Mammogram, left breast, cranio-caudal view. Patient age 40.
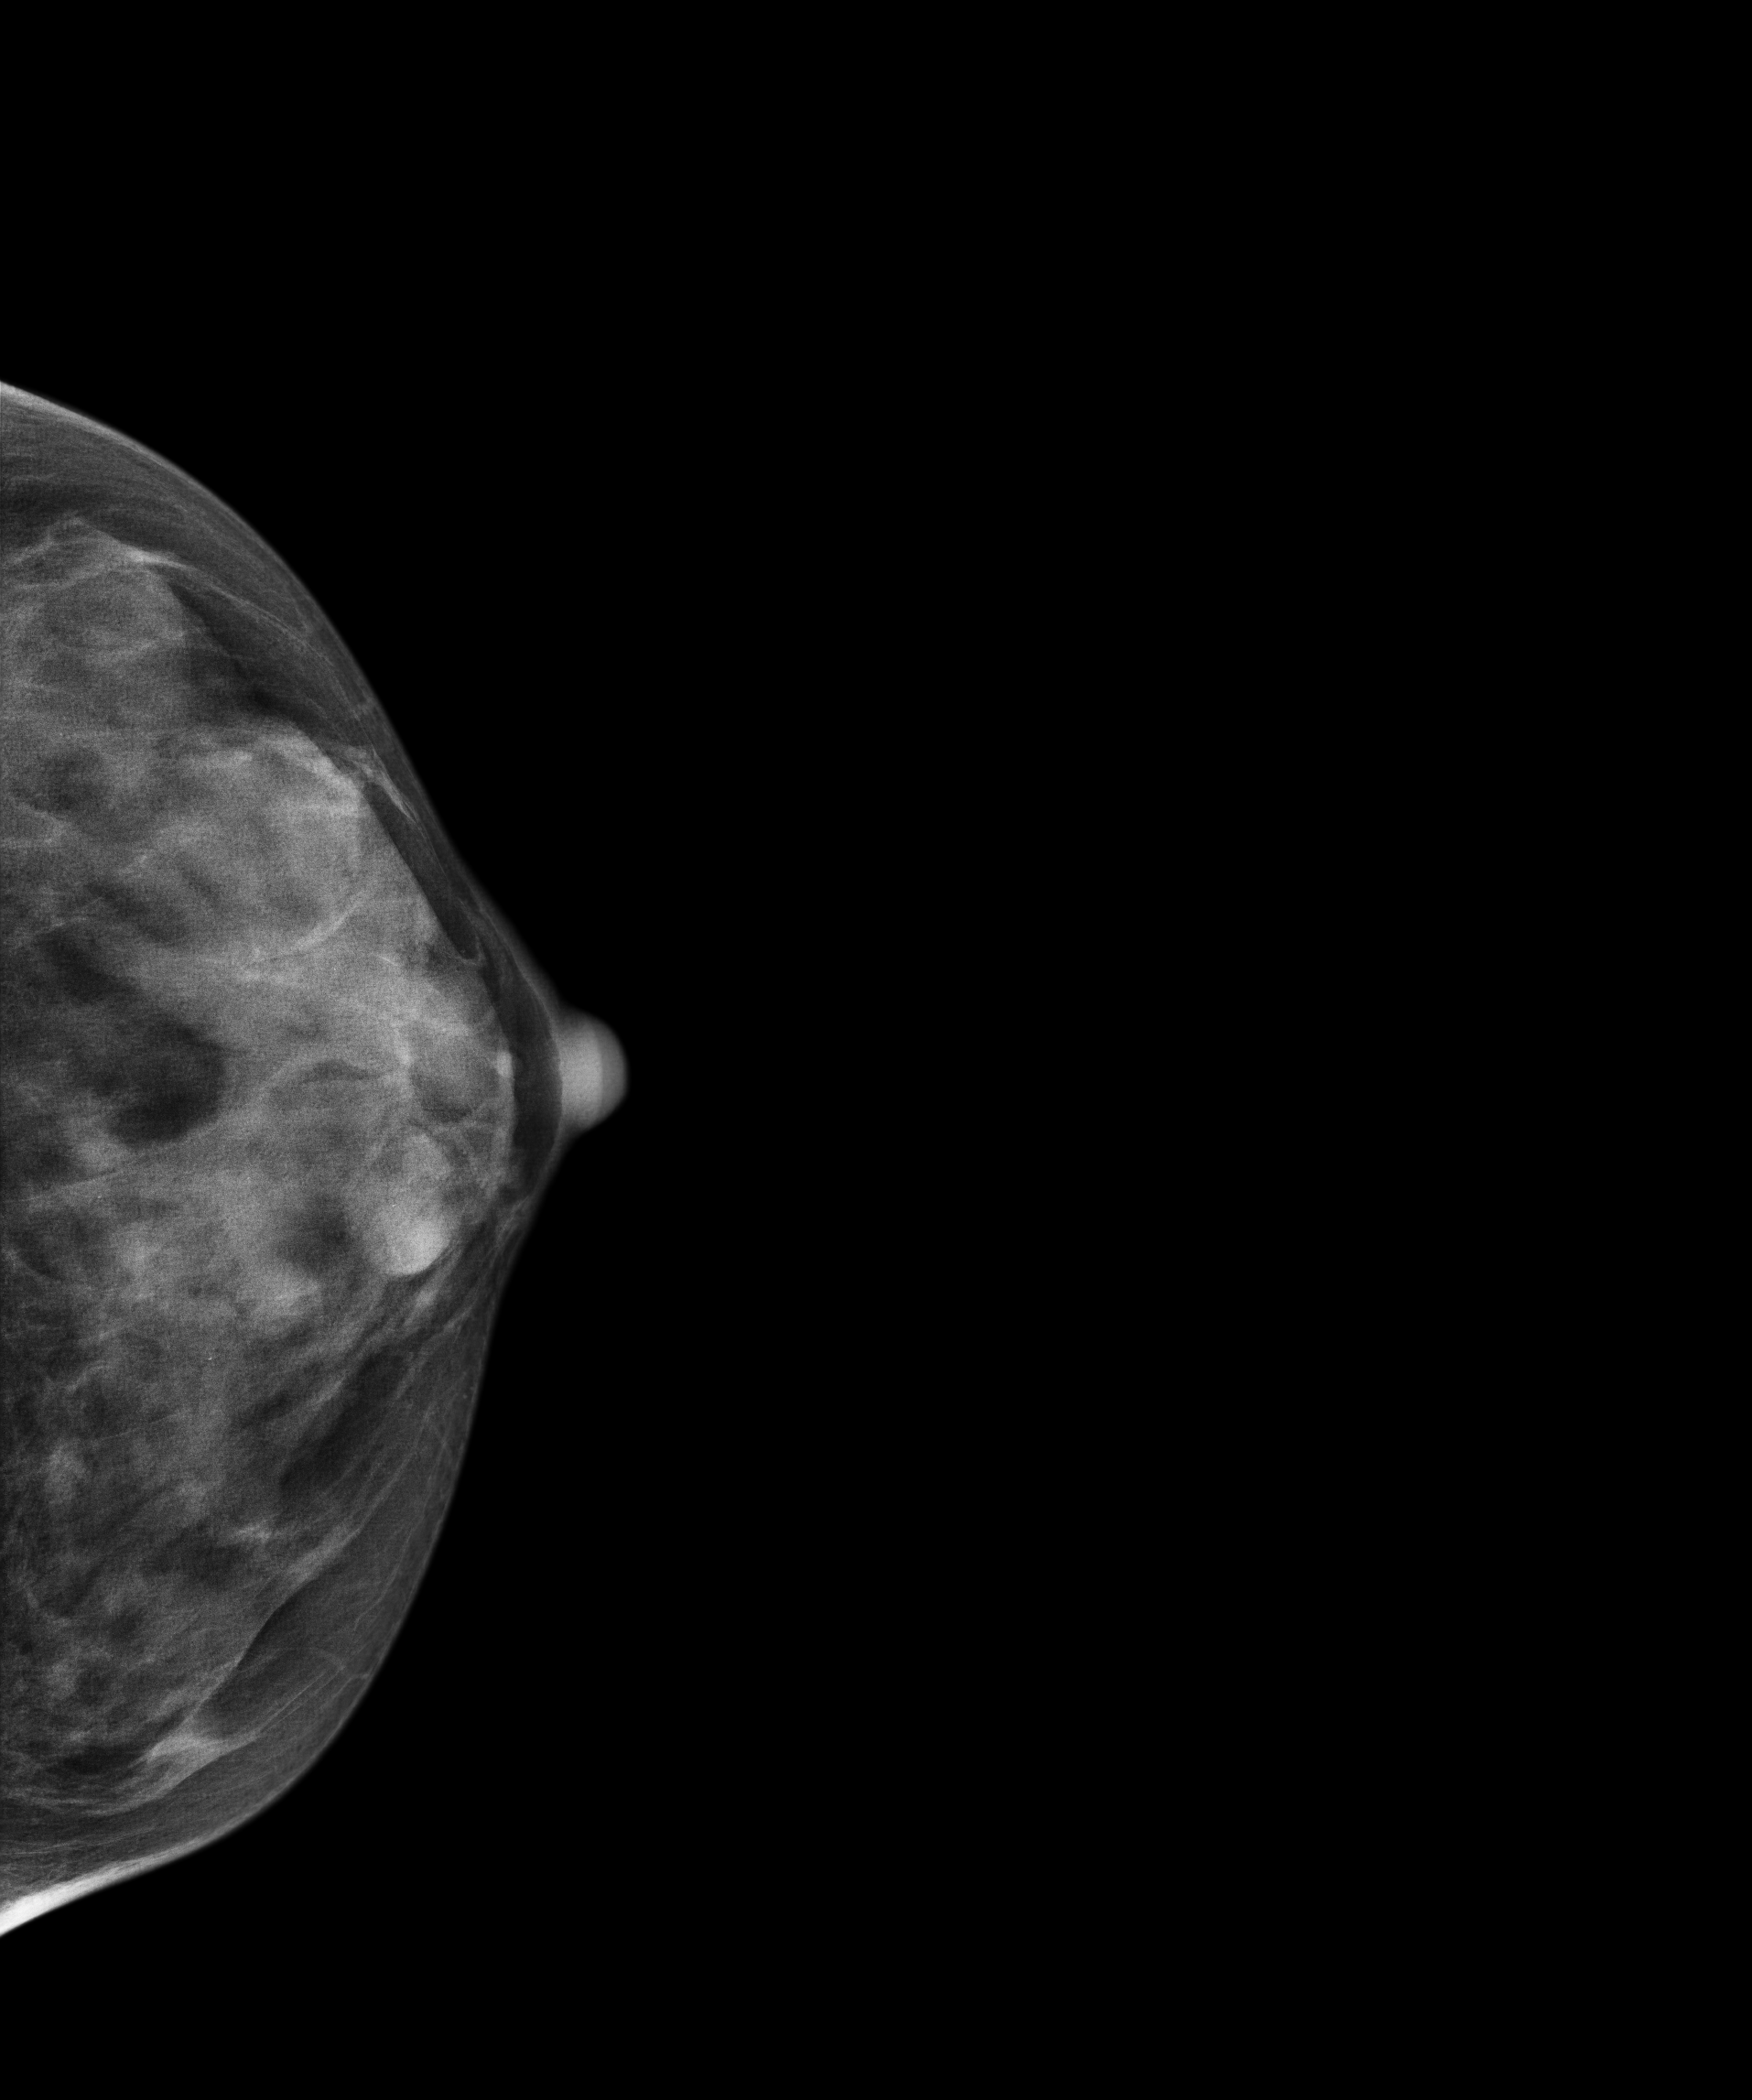
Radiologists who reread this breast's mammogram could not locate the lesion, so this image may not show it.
This breast has a mass, biopsy-proven benign.